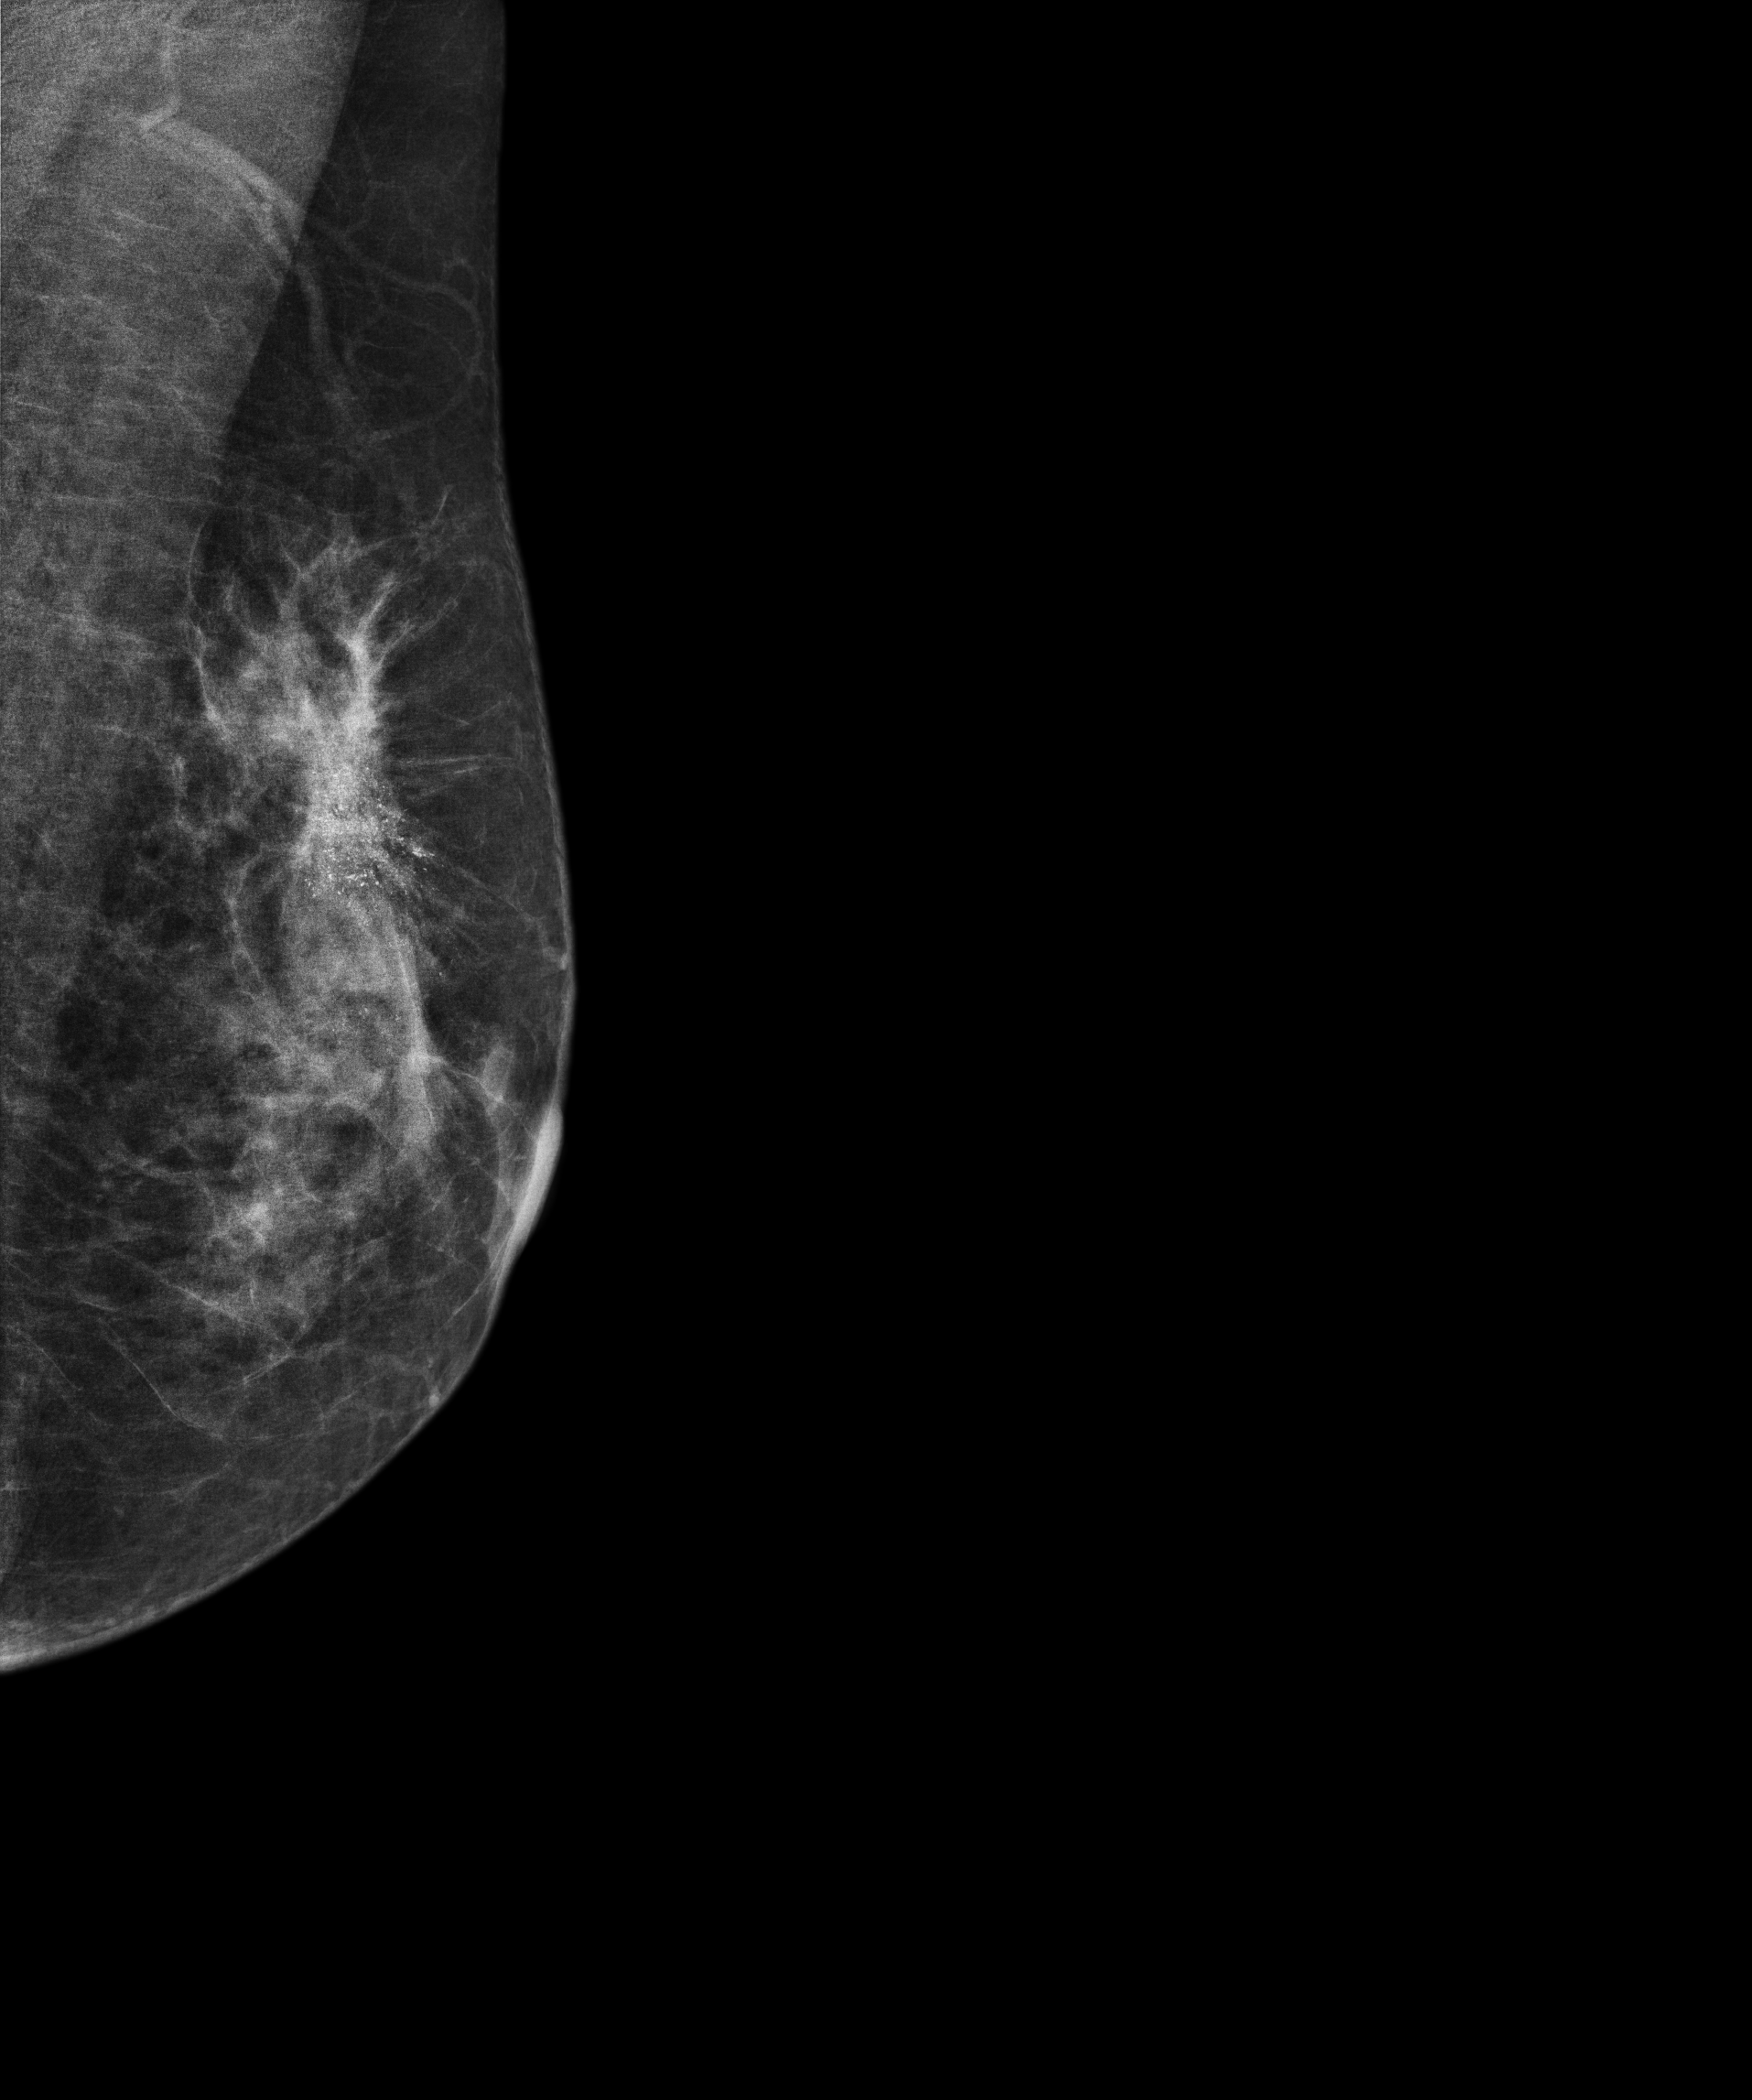
Digital mammography. Left breast, MLO projection. 60-year-old patient.
This breast has a mass and calcifications, histologically confirmed malignant.